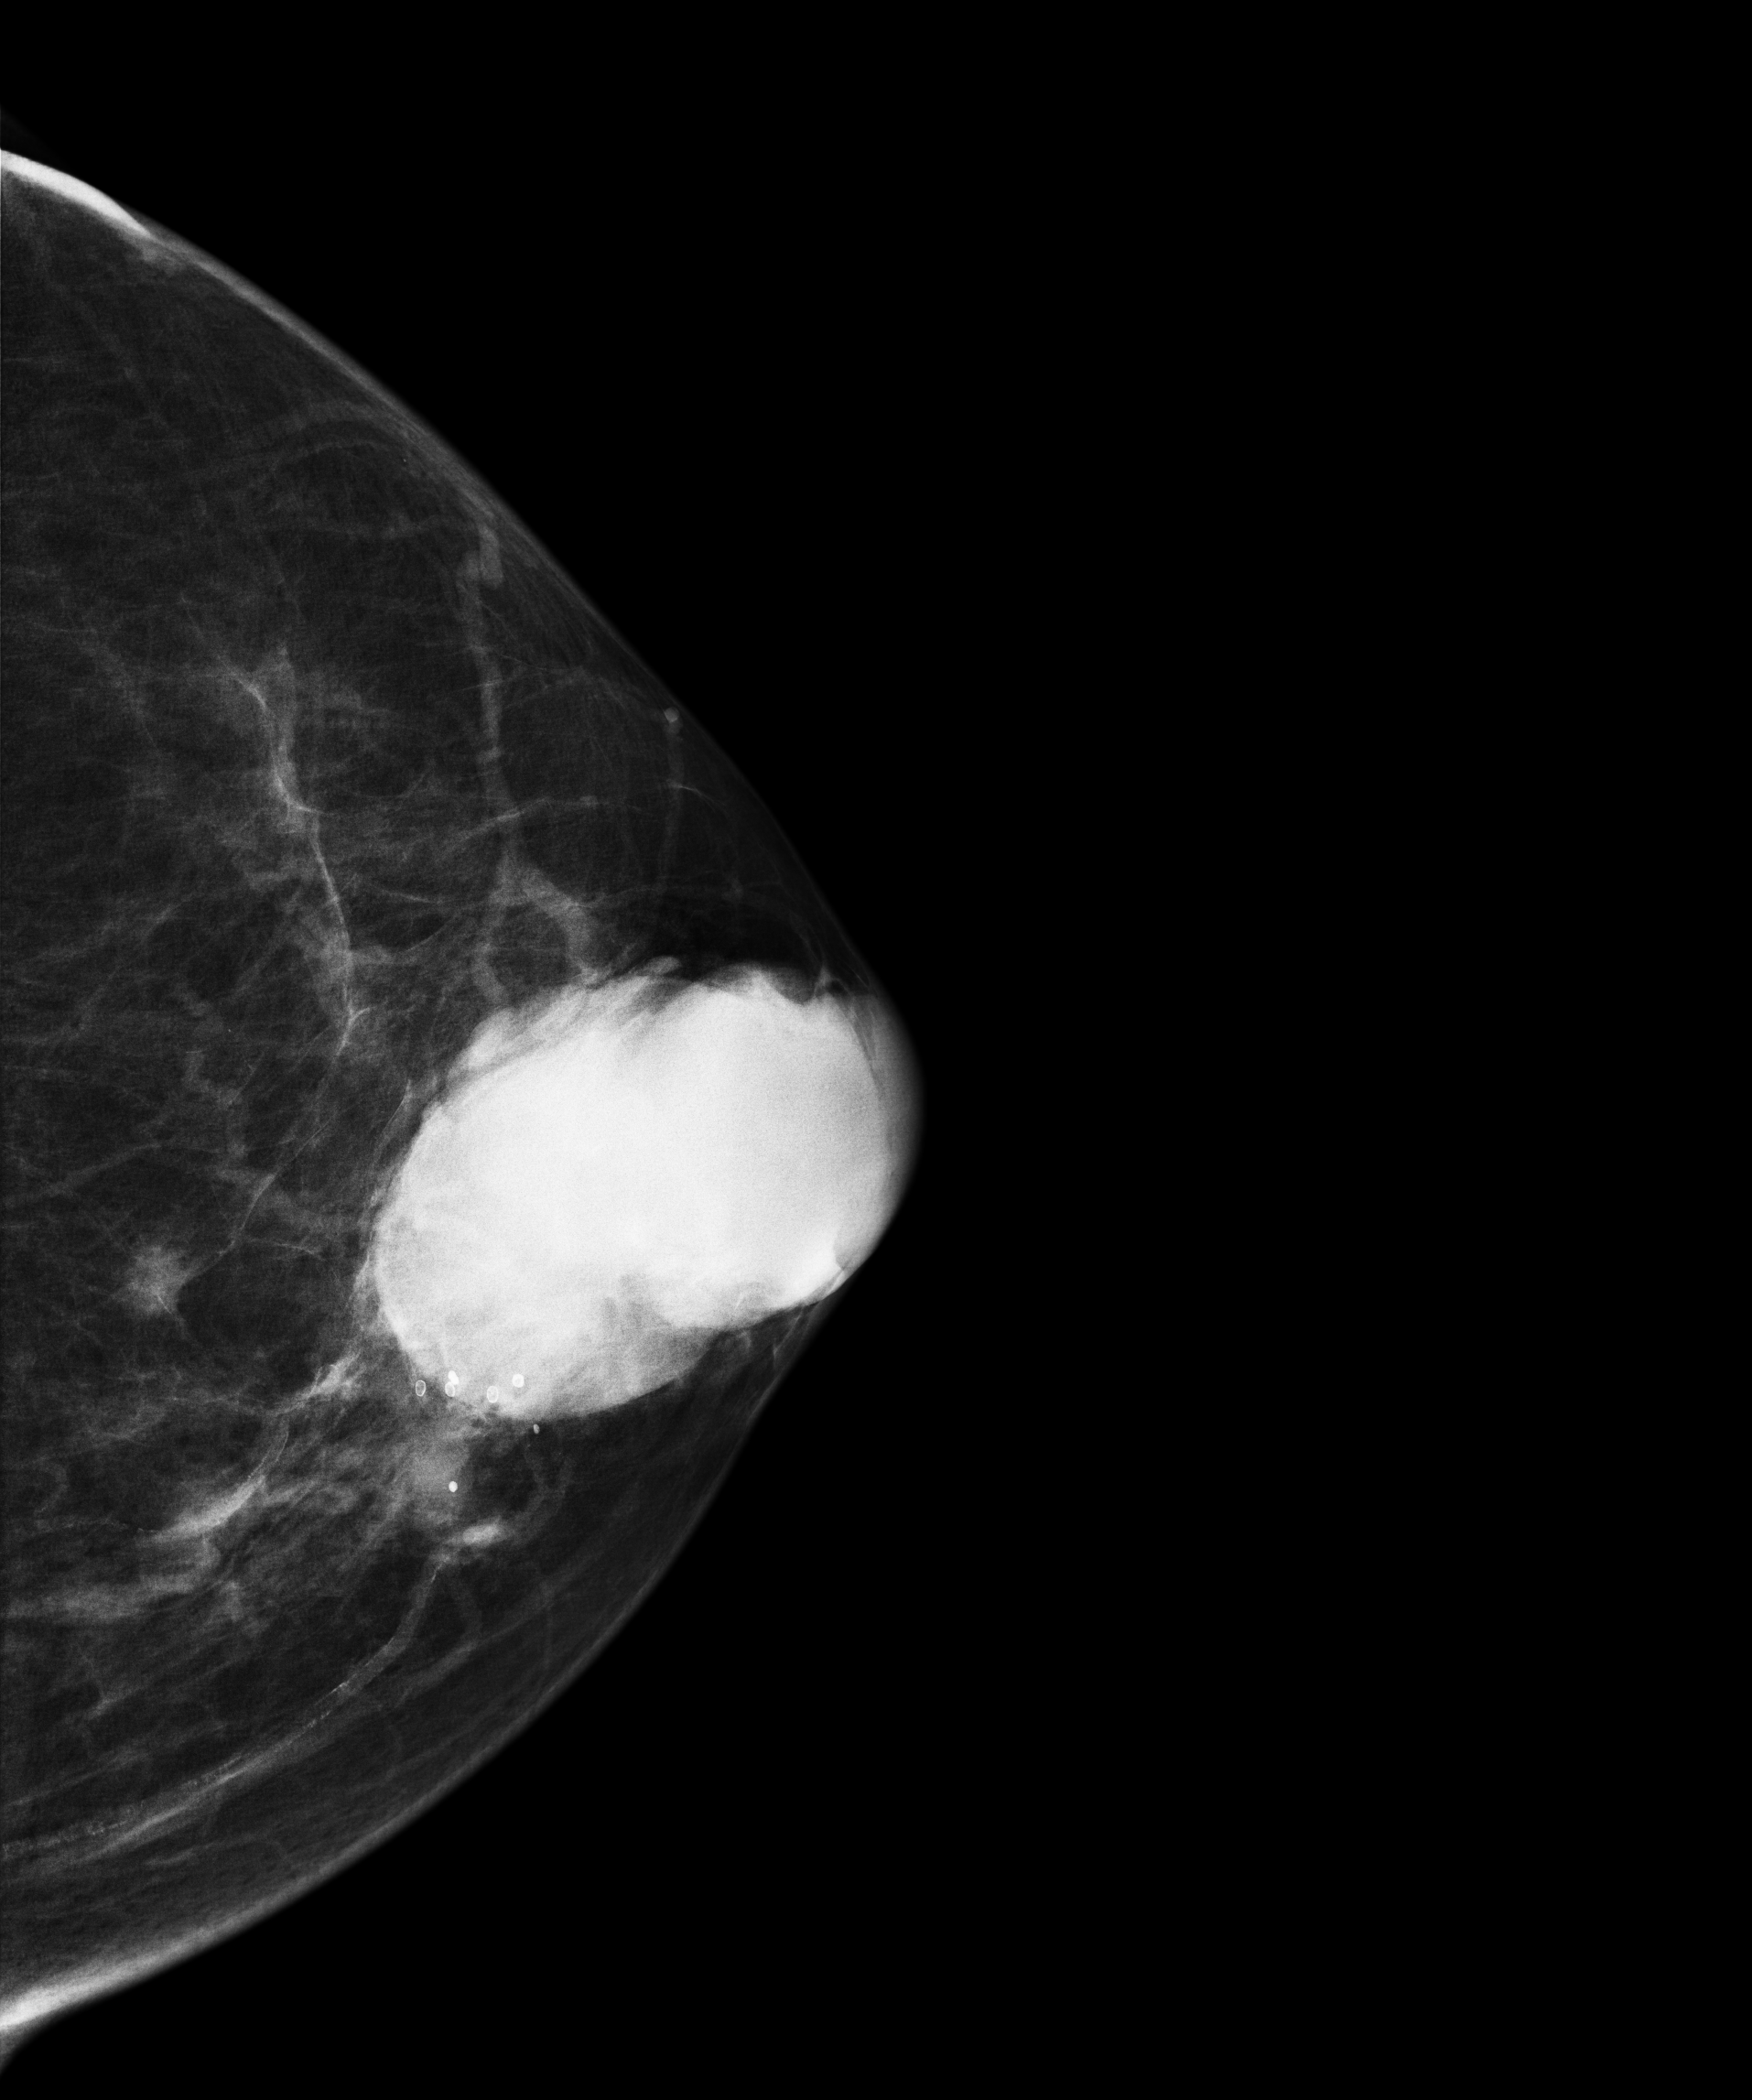
Mammogram — left cranio-caudal. 73-year-old patient.
This breast has a mass, pathology-confirmed malignant. Molecular subtype: luminal B.